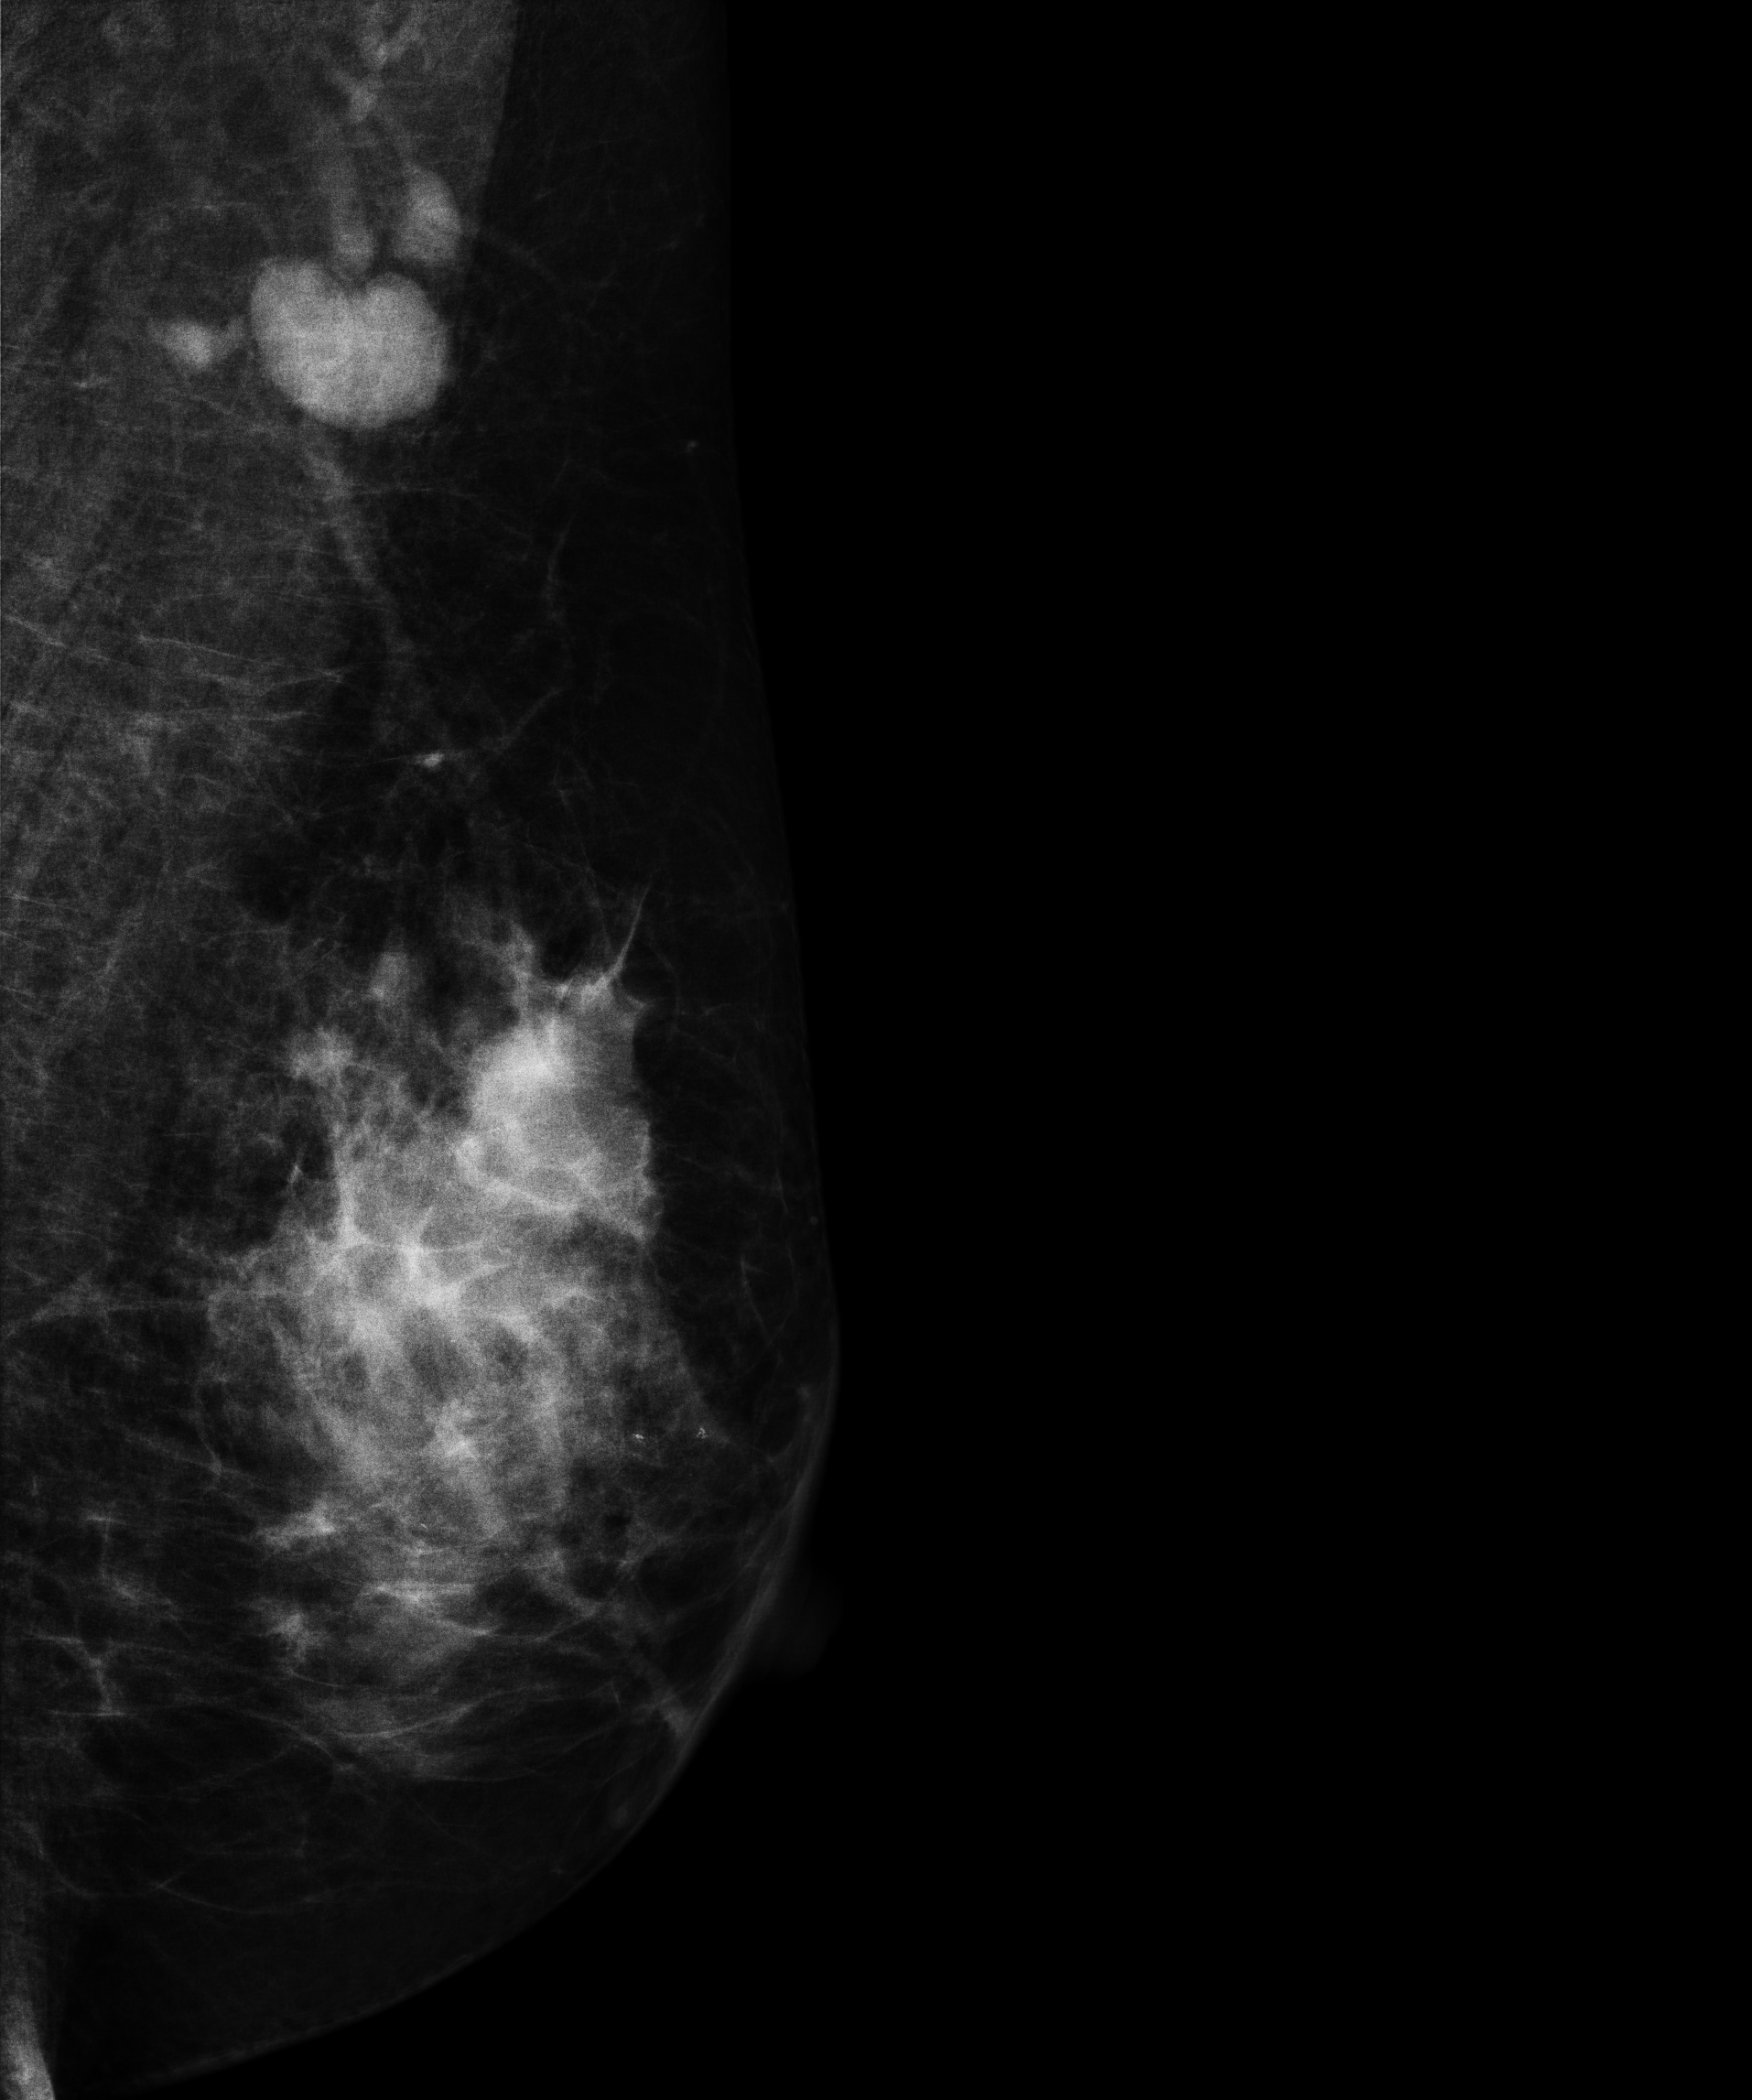
Mammogram, left breast, MLO view. Patient age 50.
This breast has a mass, pathology-confirmed malignant. Molecular subtype: HER2-enriched.